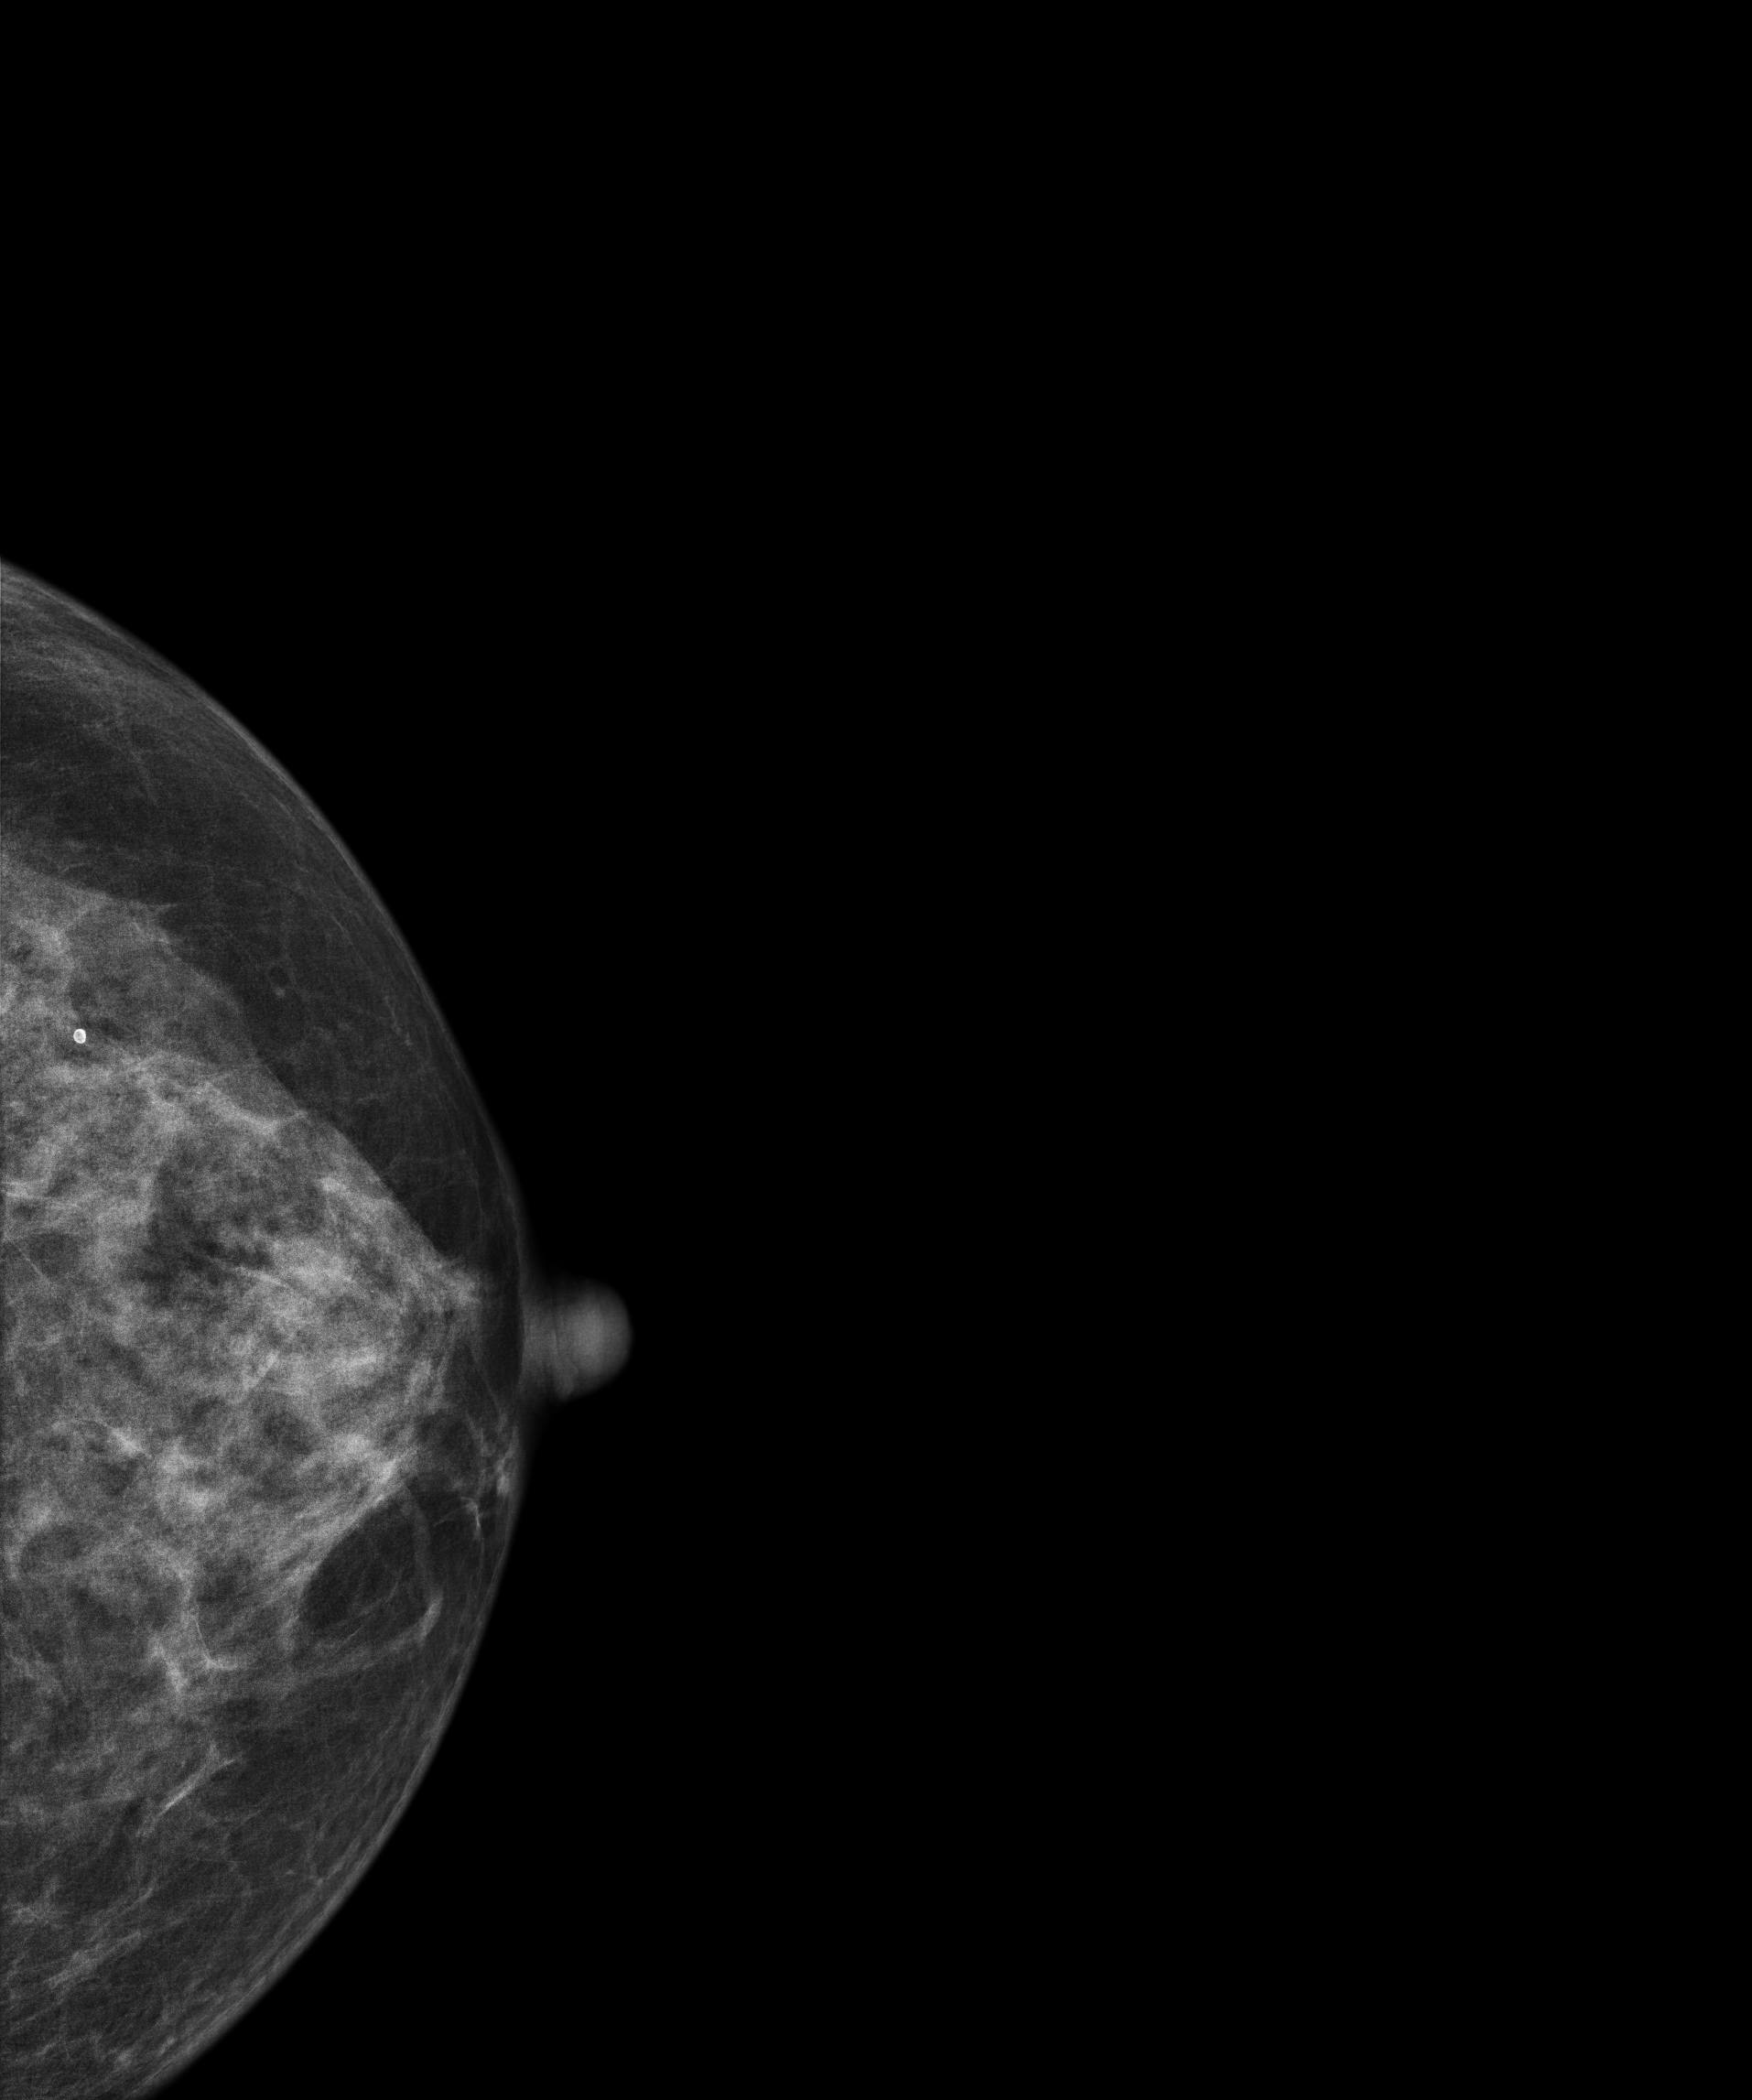
Mammogram — left CC. Patient age 62.
Contralateral breast — no documented abnormality on this side.